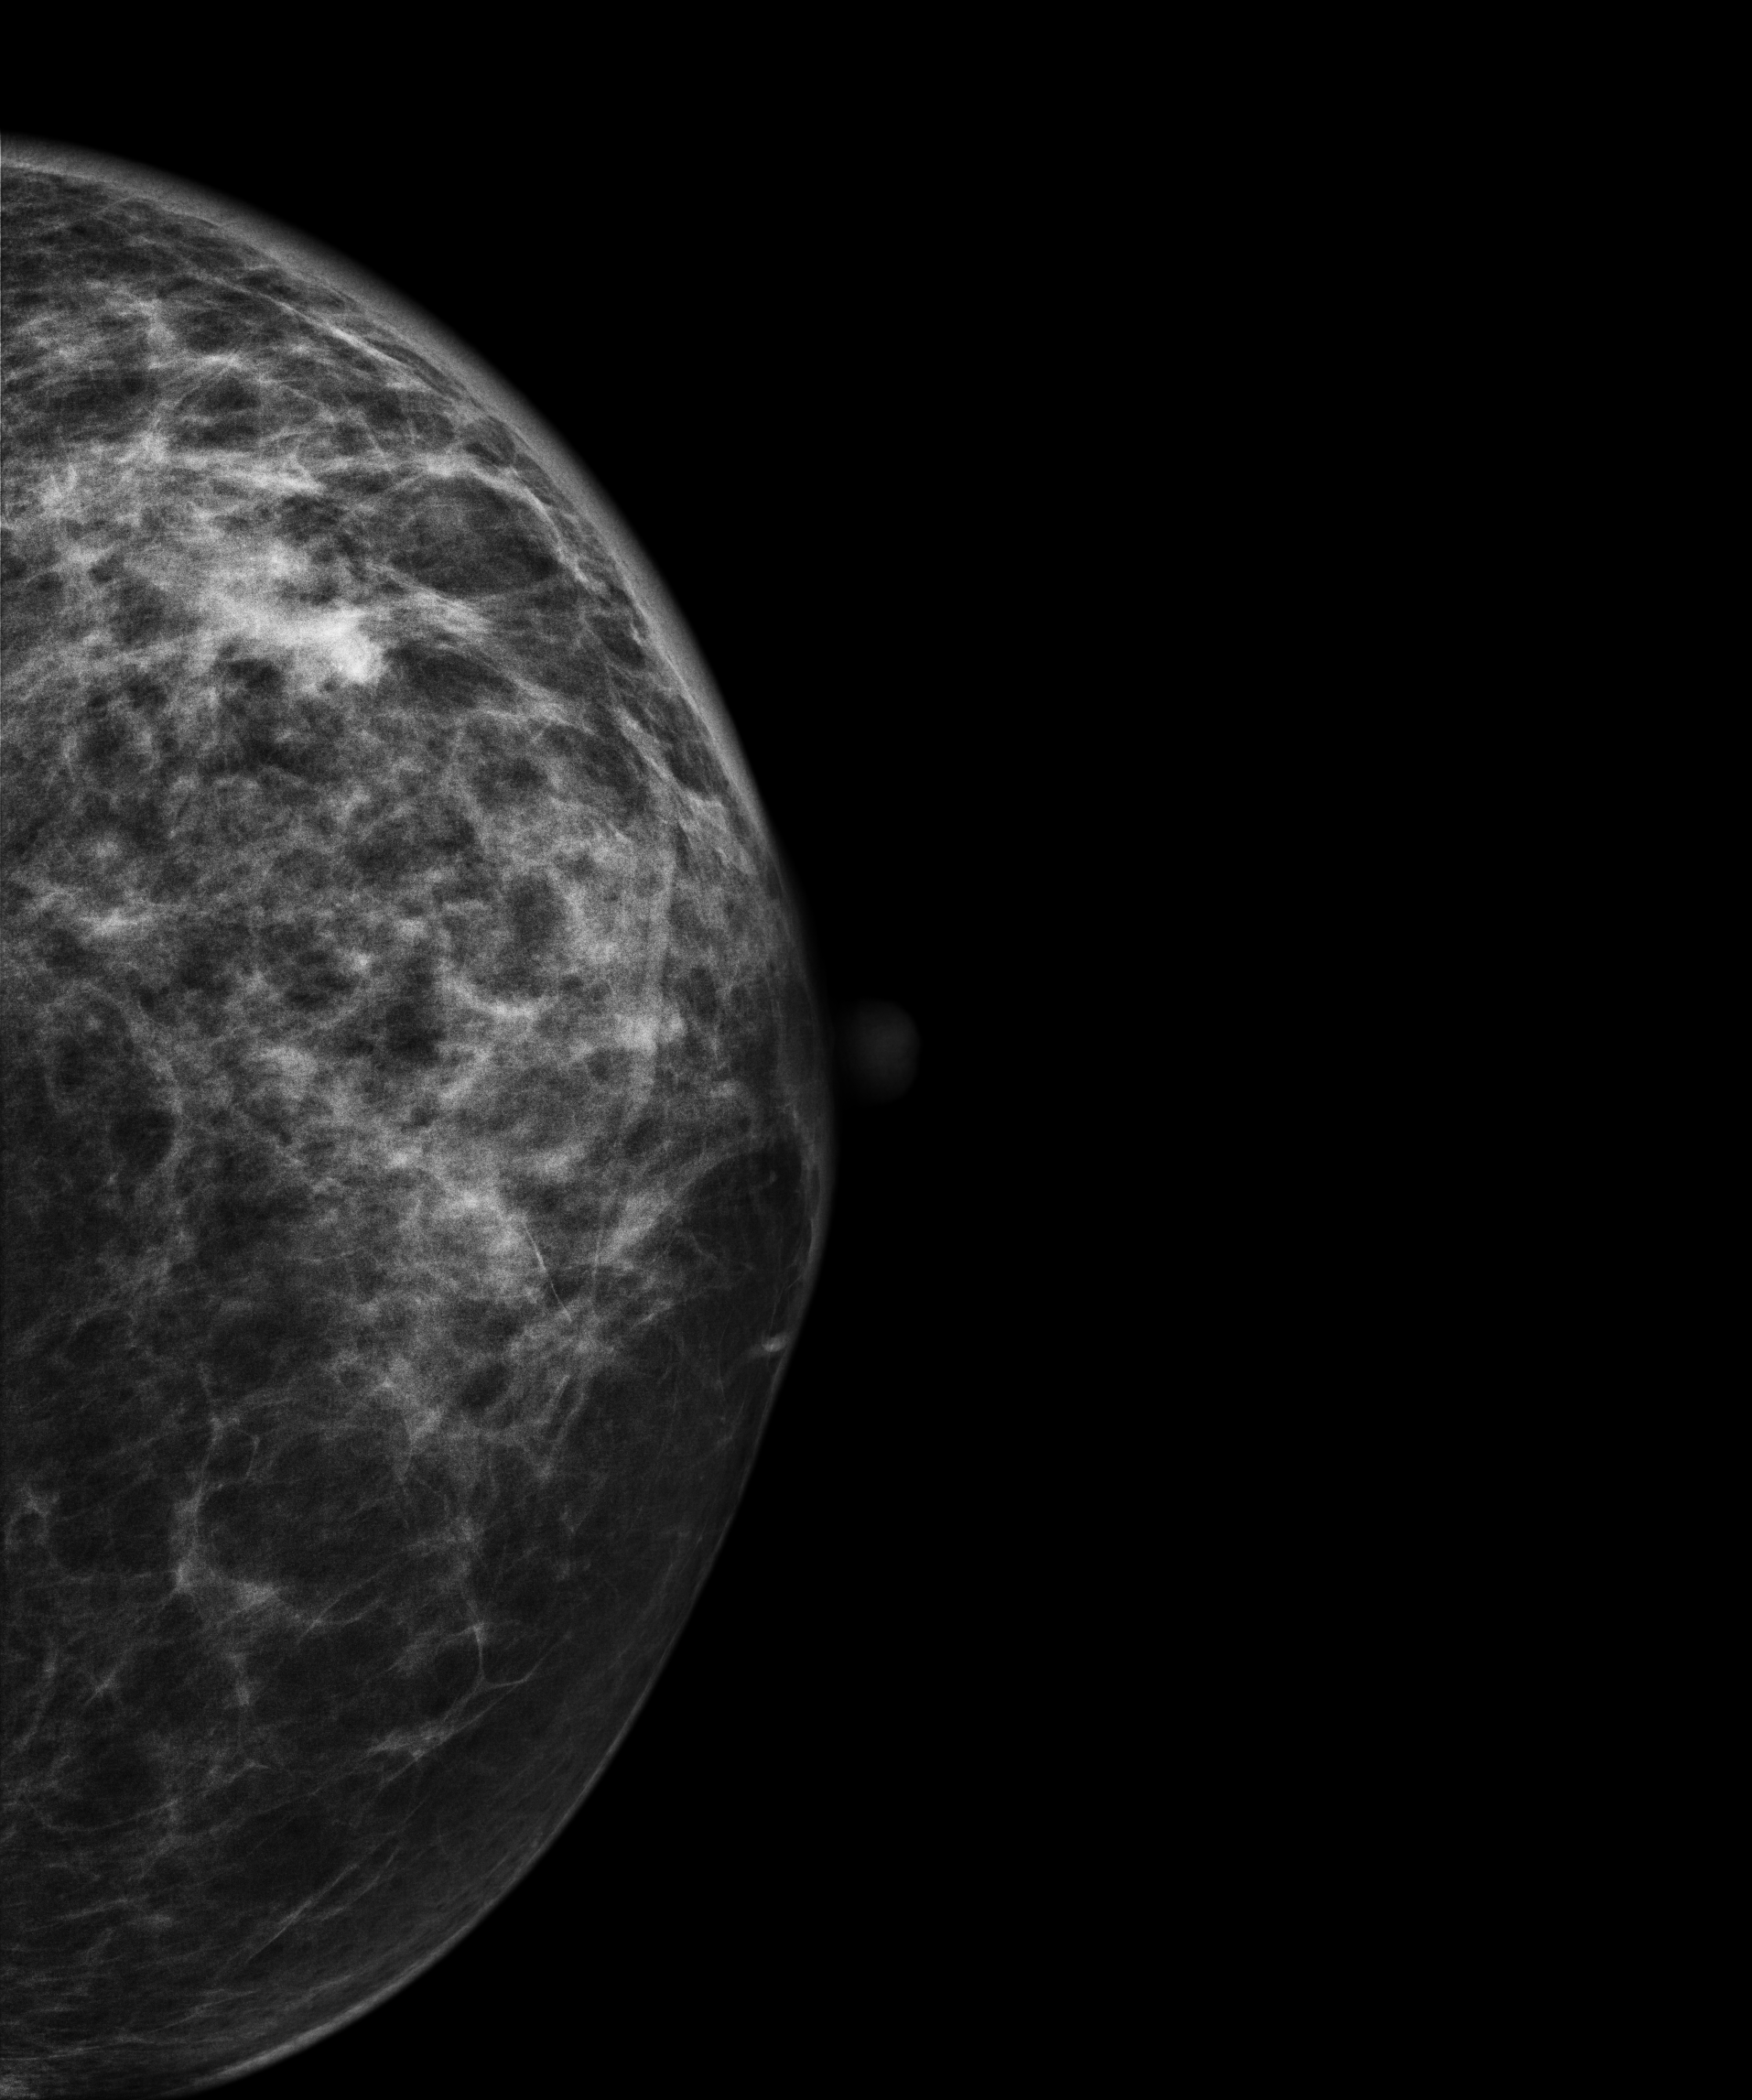
CC mammogram of the left breast. 64 y/o patient.
This breast has a mass, biopsy-confirmed malignant. Molecular subtype: triple-negative.